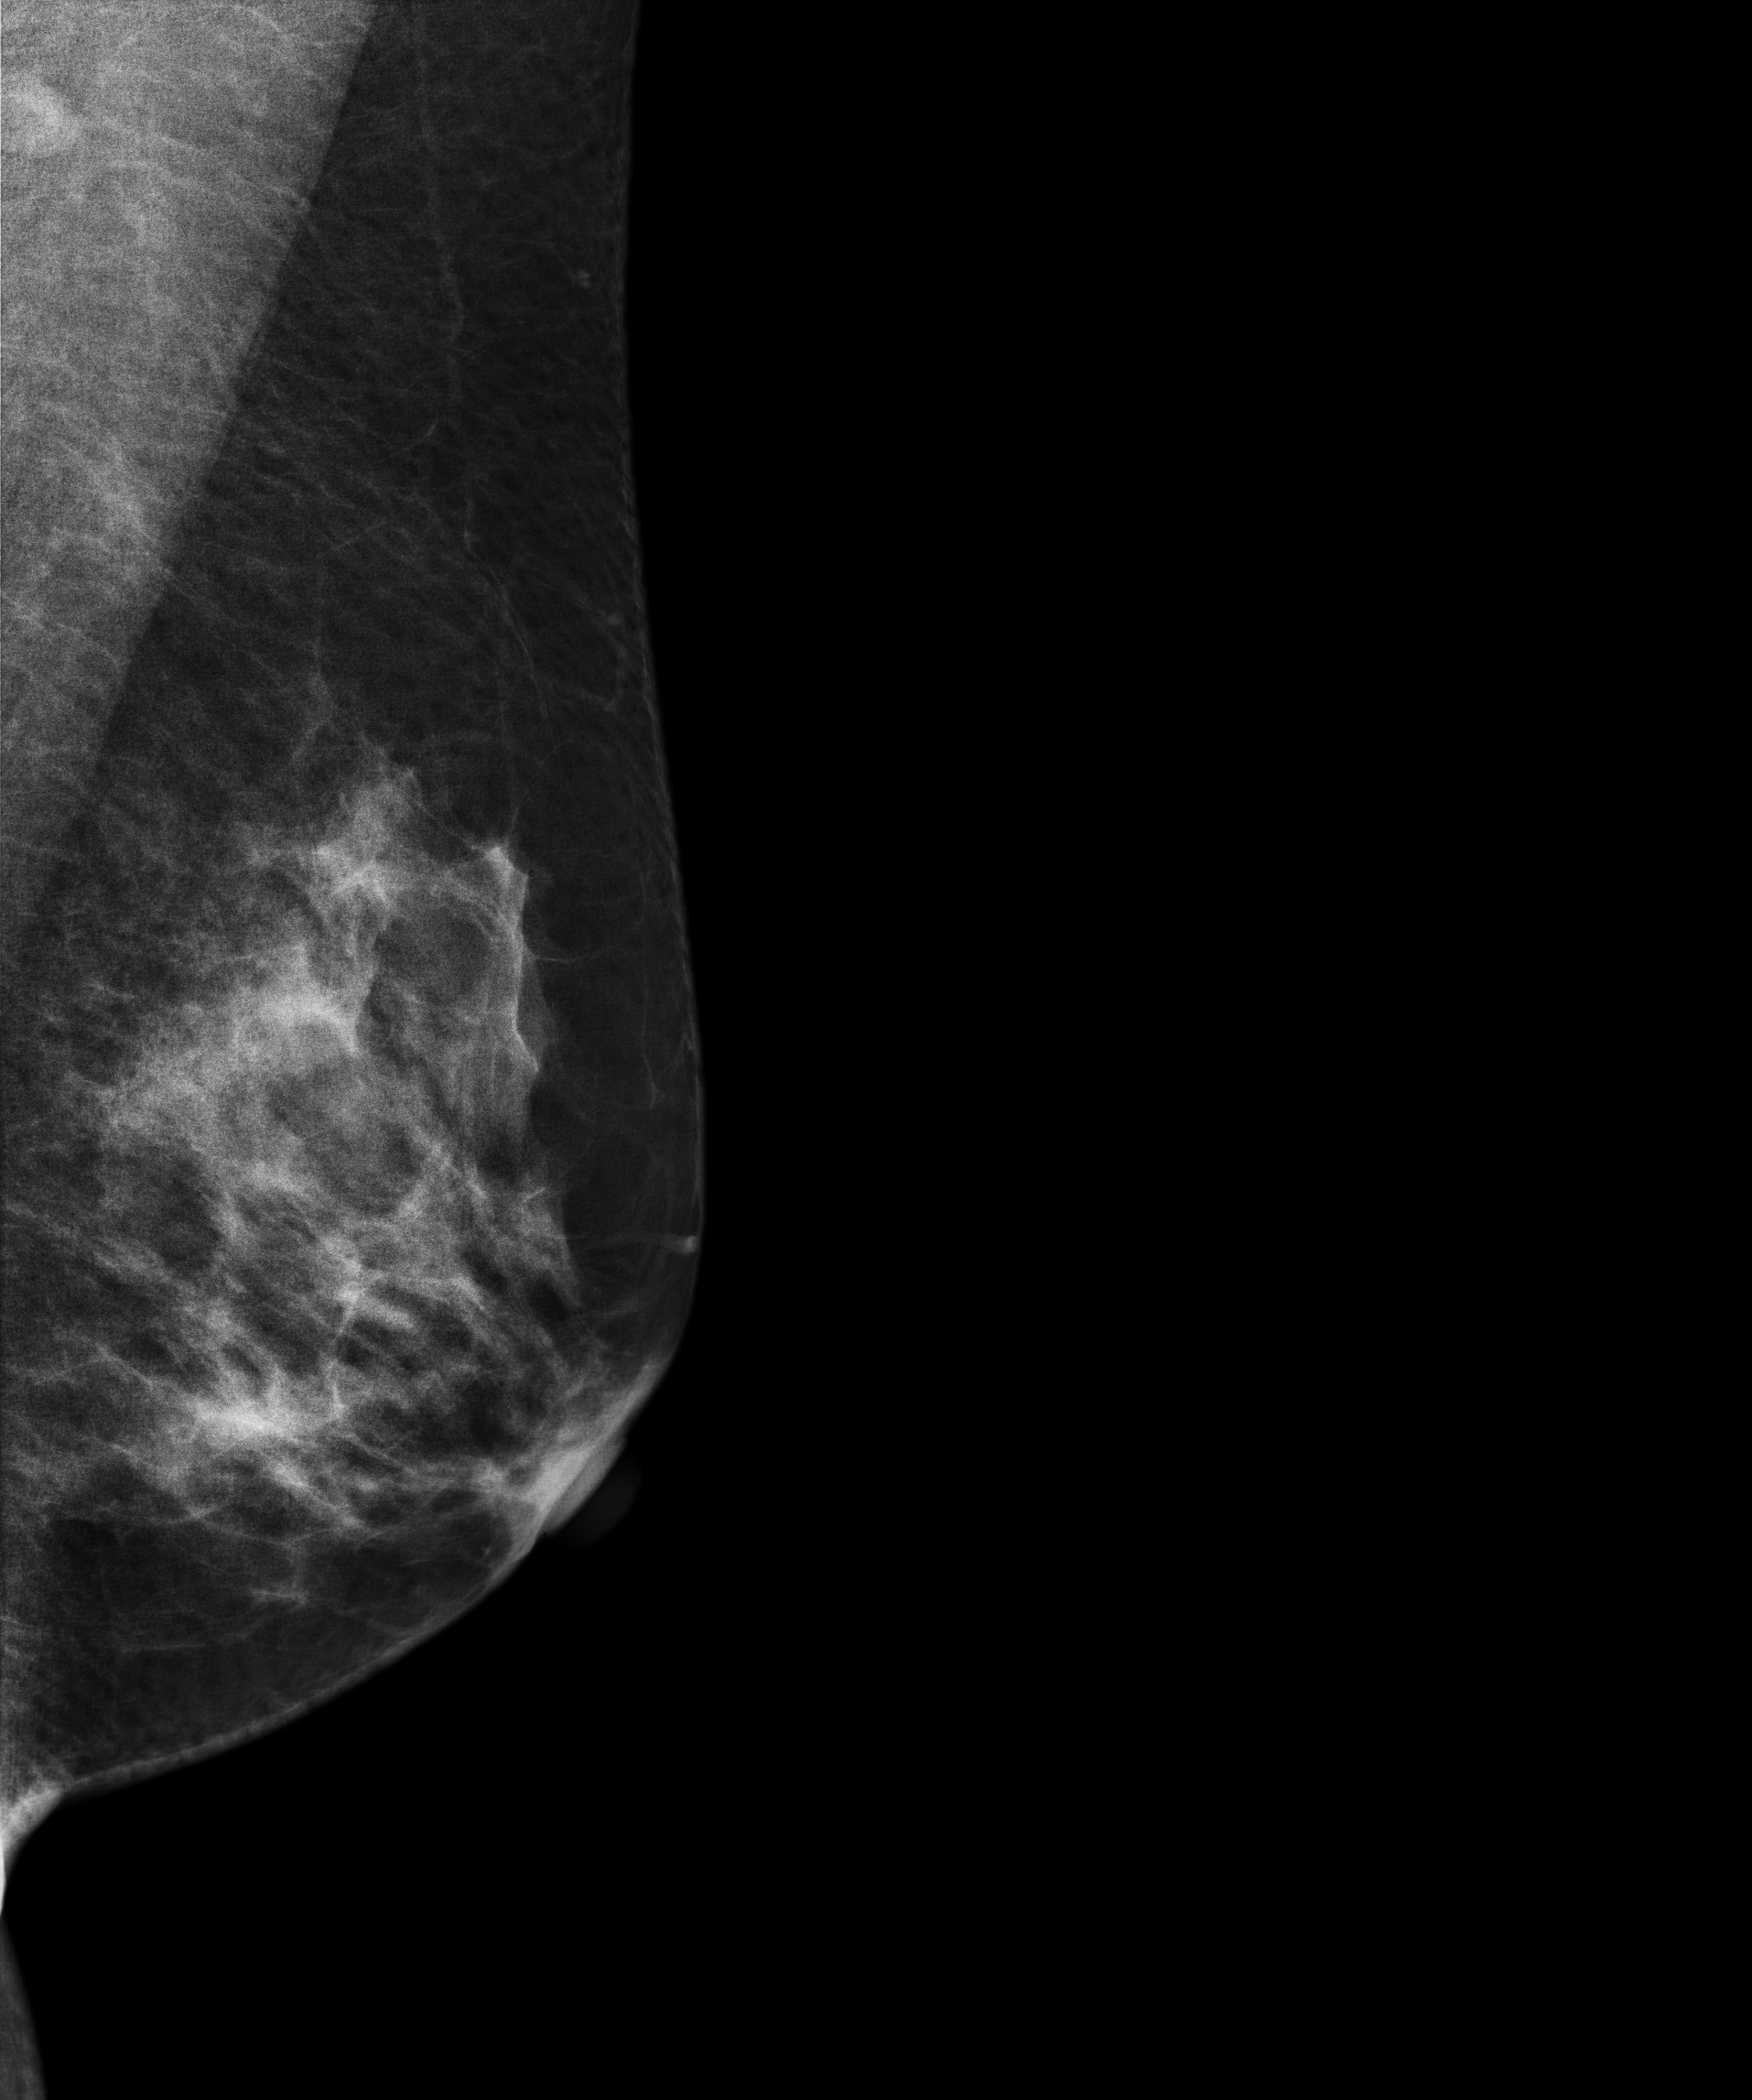
Left-breast mammogram, medio-lateral oblique. 43-year-old patient.
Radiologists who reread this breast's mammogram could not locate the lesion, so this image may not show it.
This breast has a mass, biopsy-proven benign.